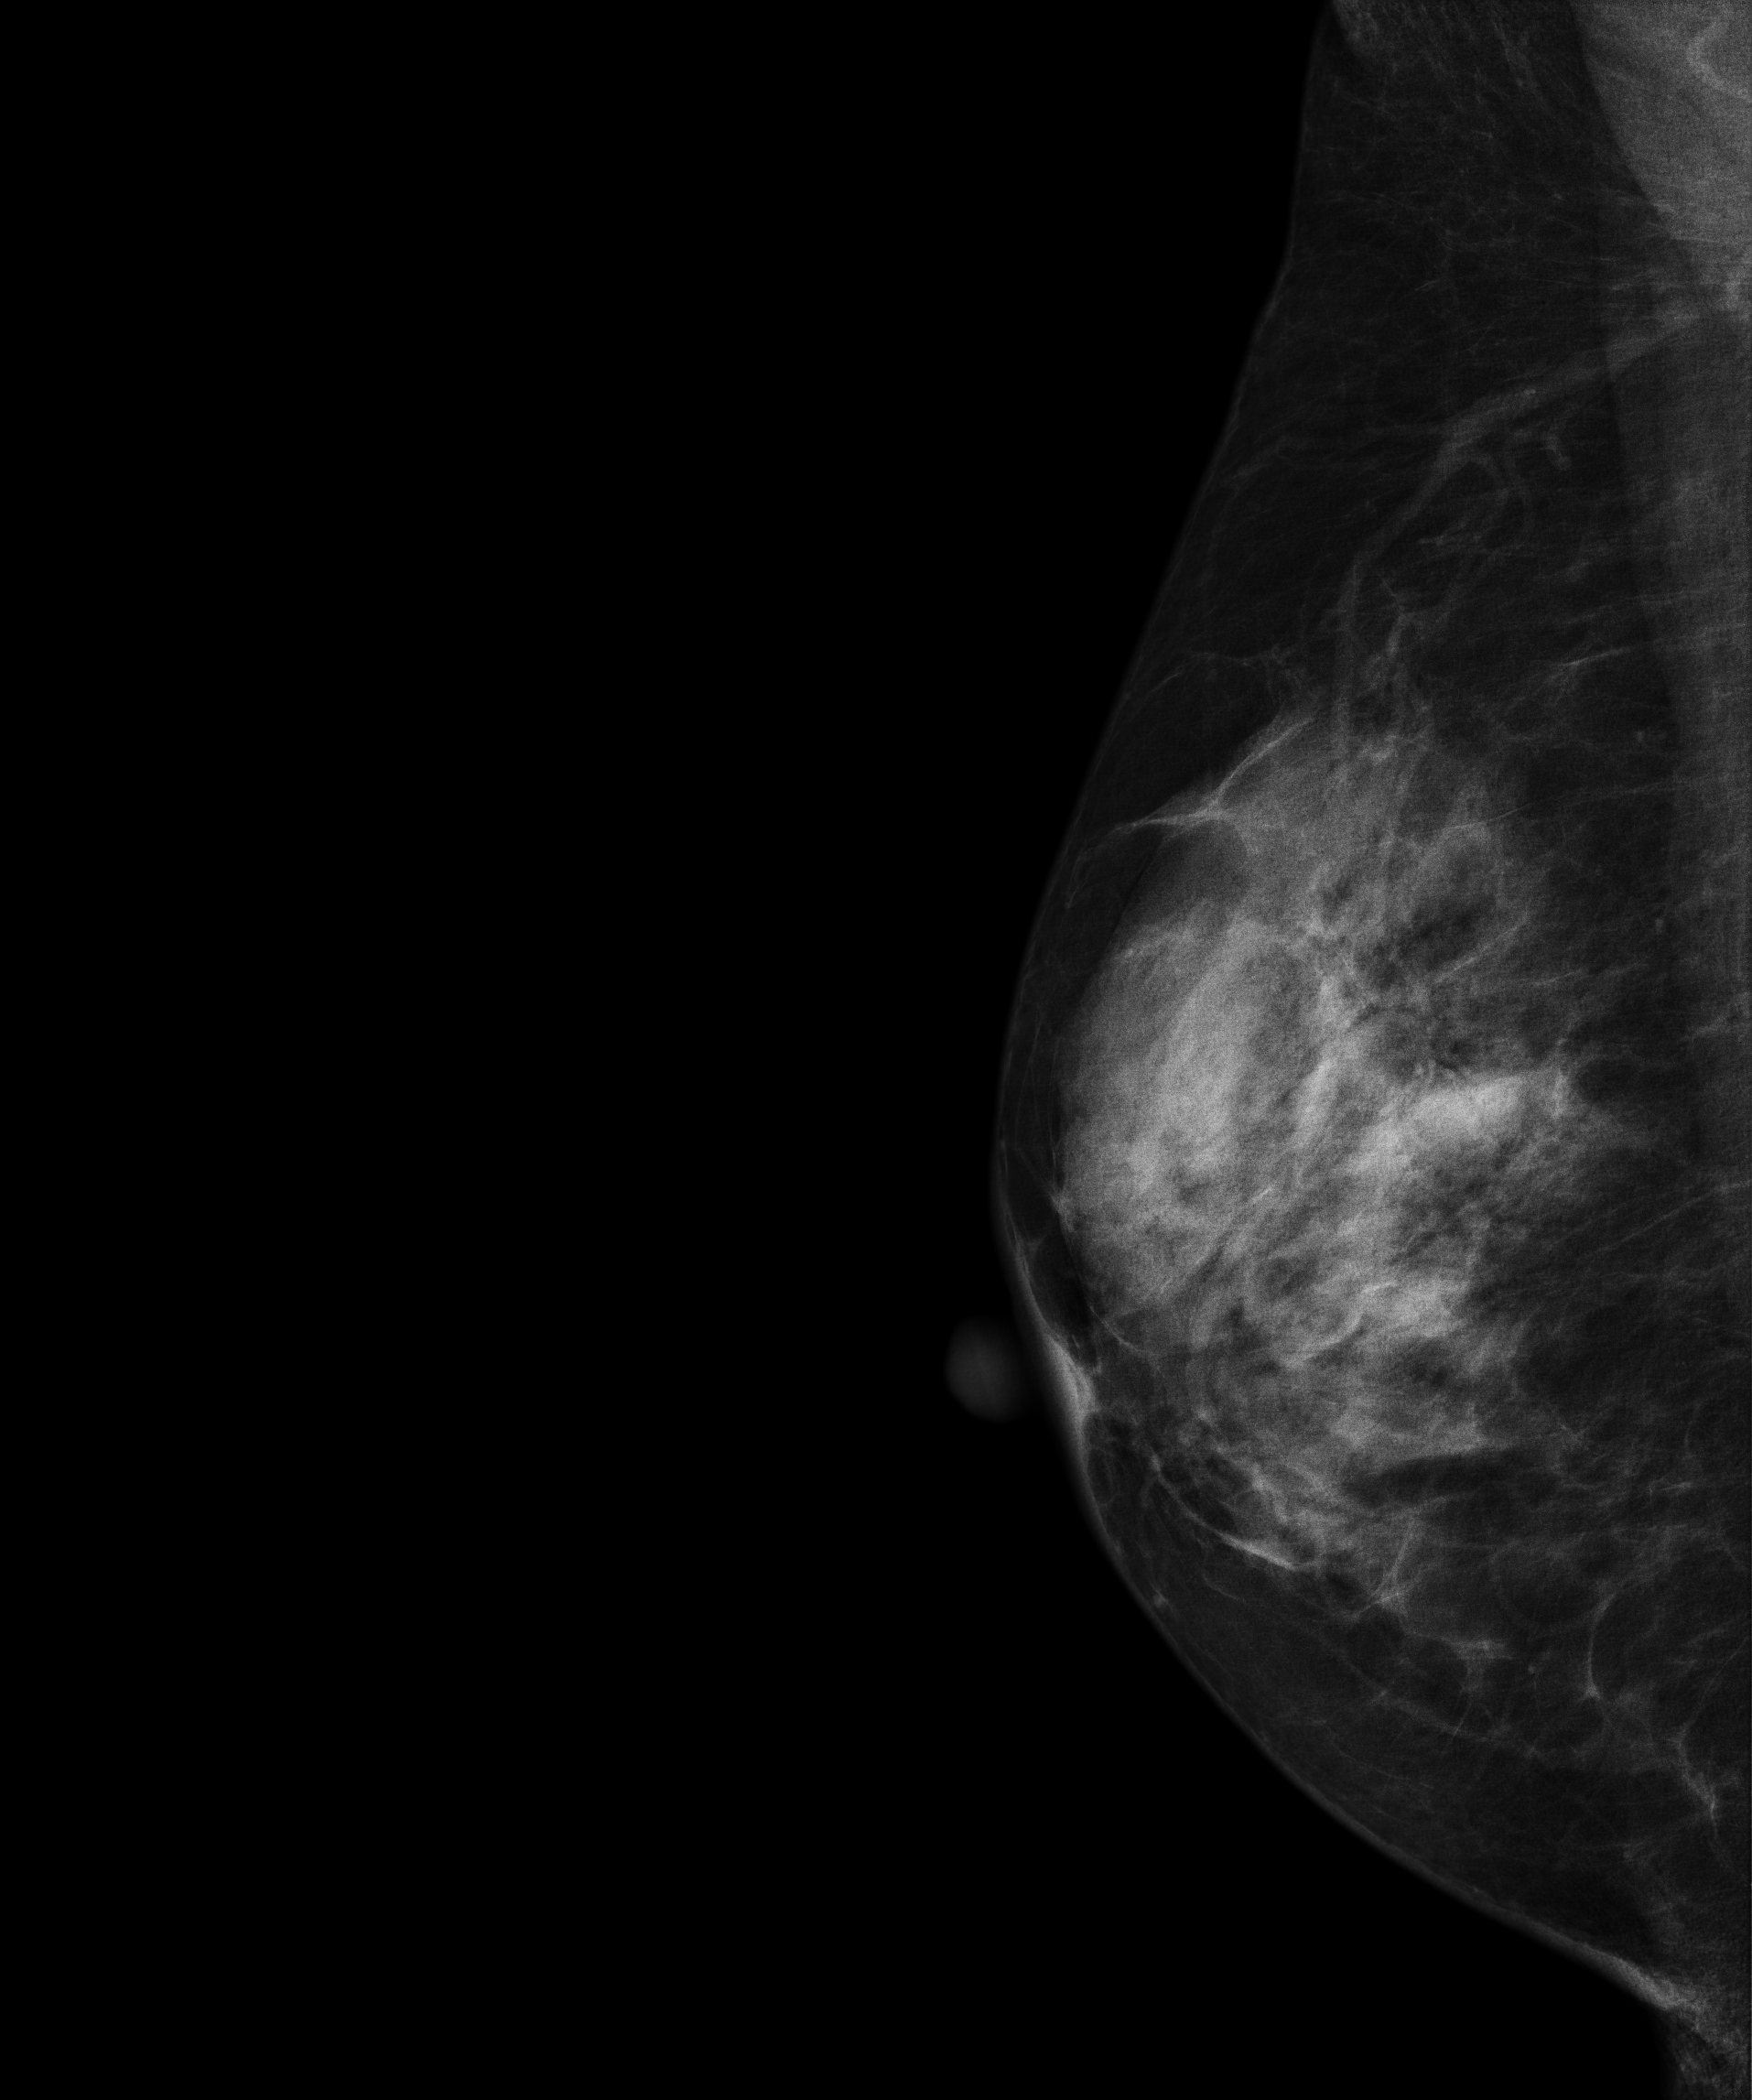
Right-breast mammogram, medio-lateral oblique. 59-year-old patient.
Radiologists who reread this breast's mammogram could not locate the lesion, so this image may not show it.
This breast has a mass, biopsy-proven benign.